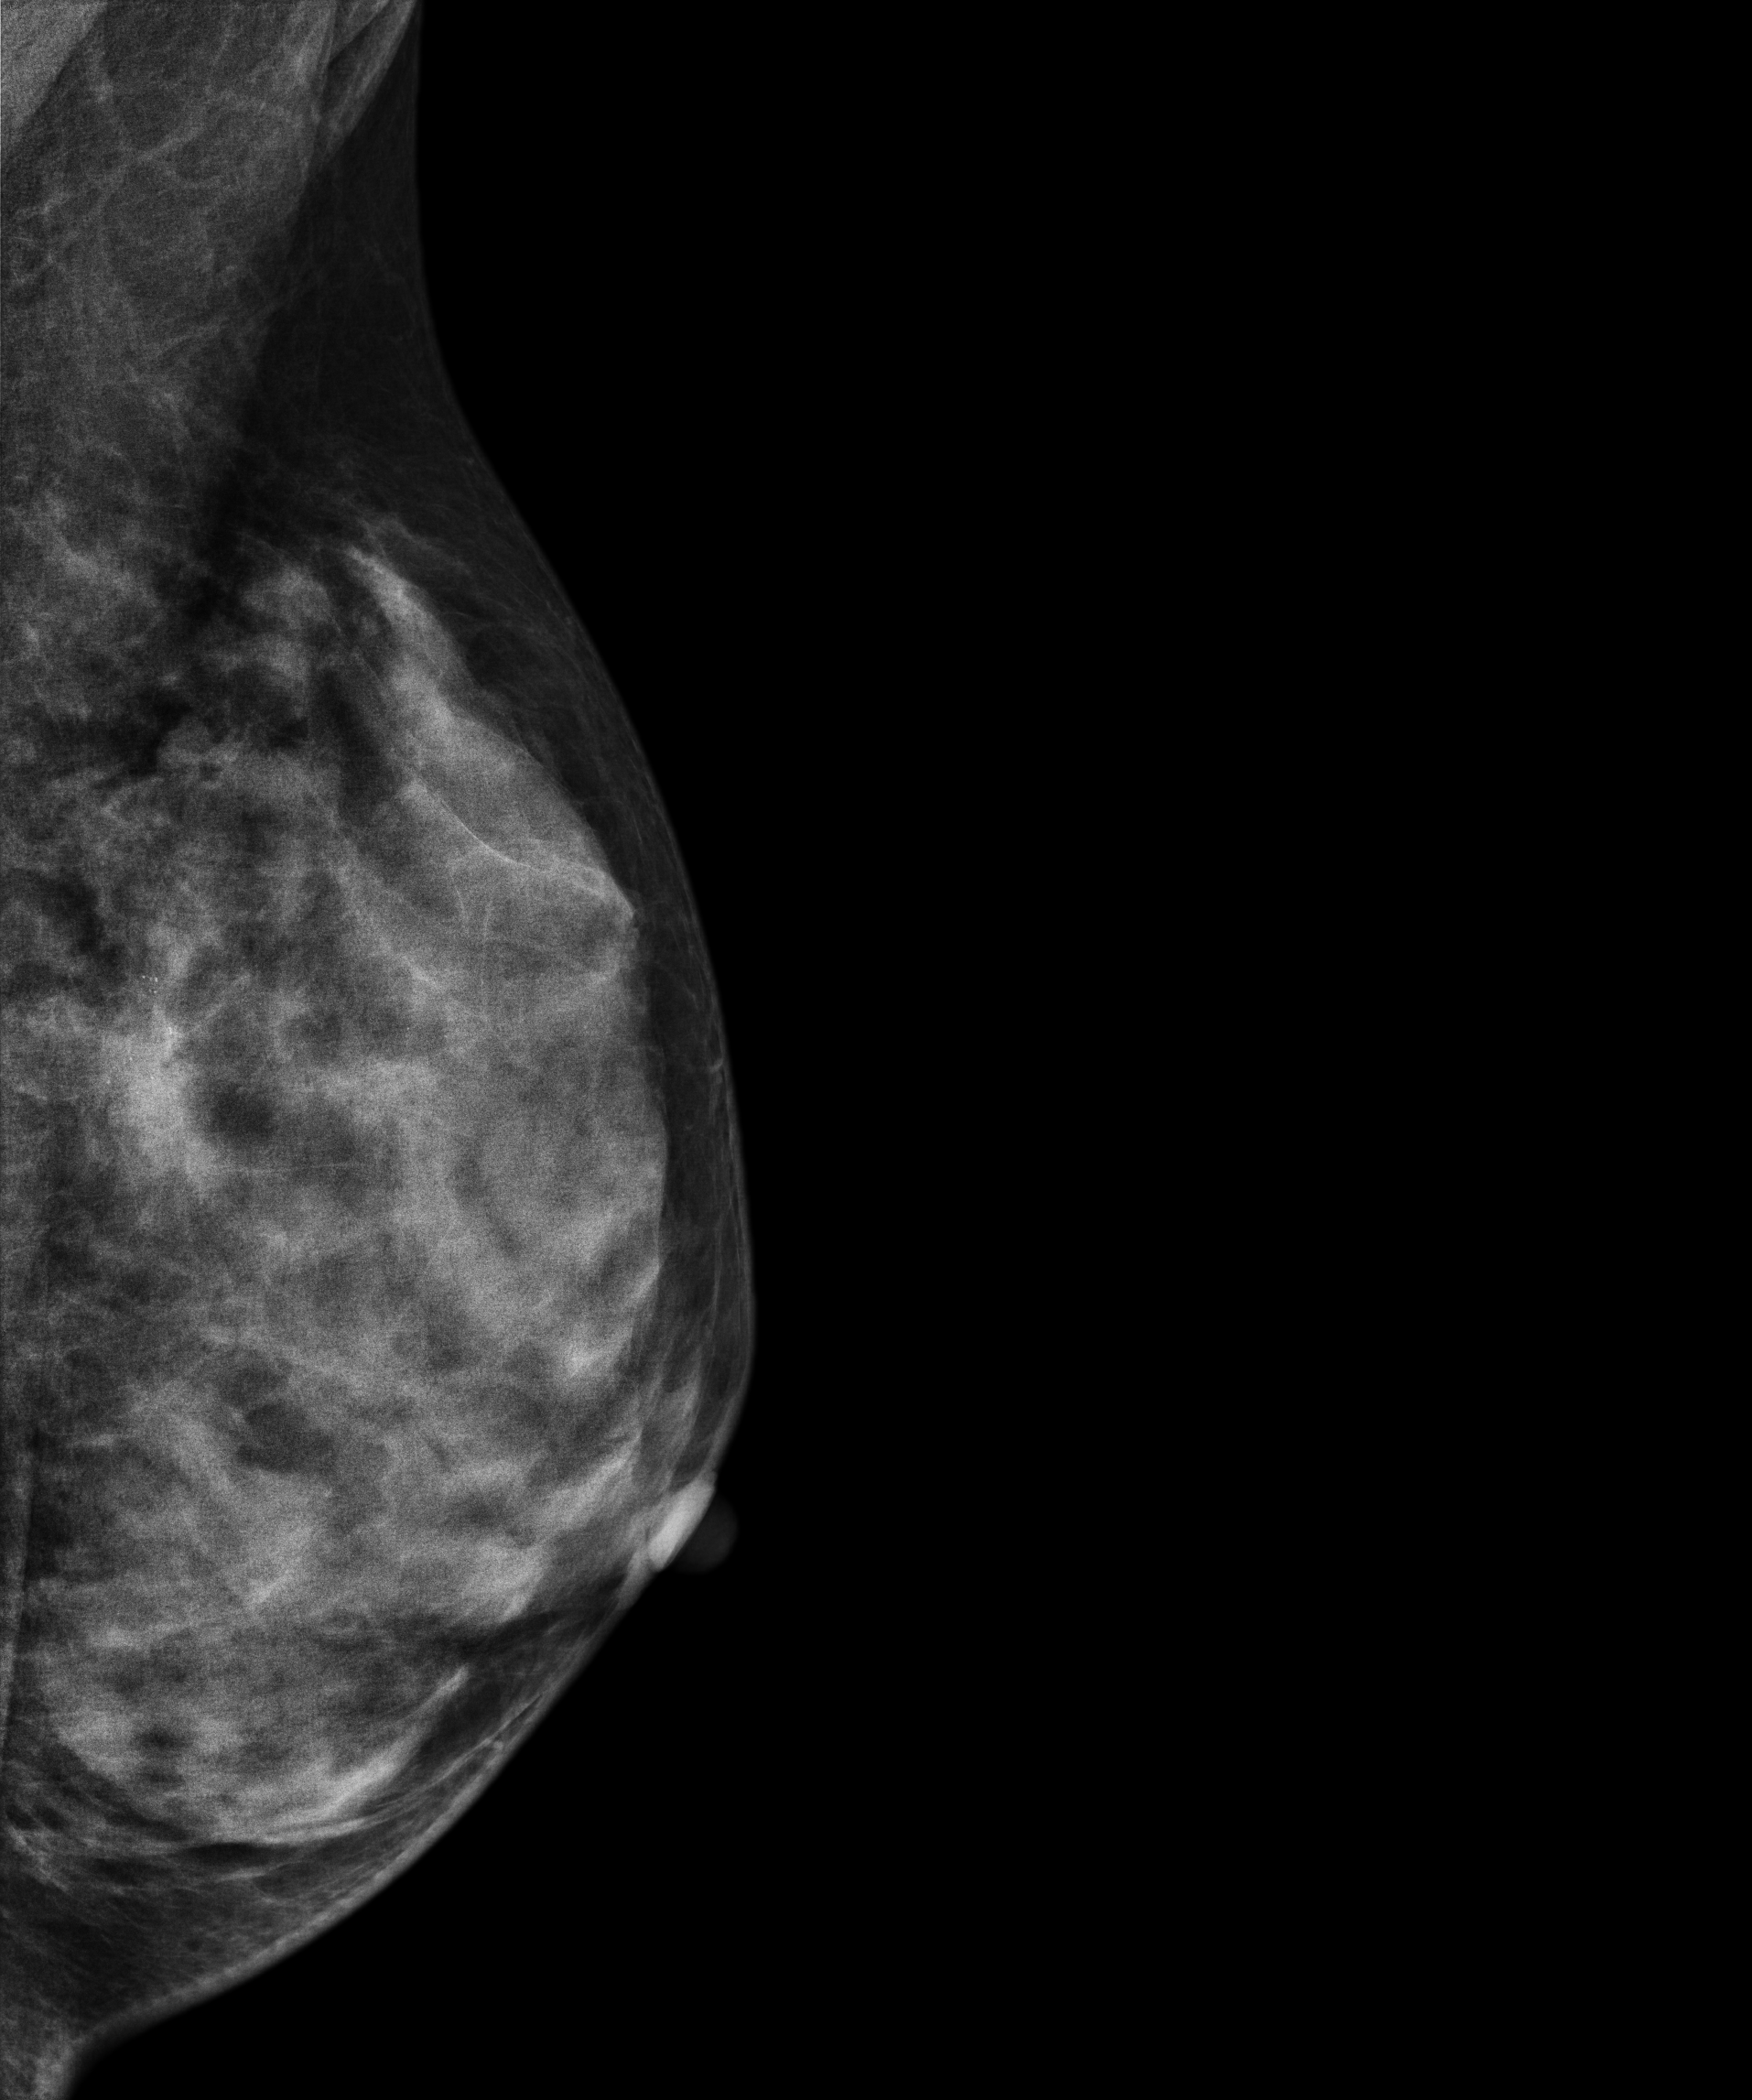
Left-breast mammogram, MLO. 31-year-old patient.
This breast has a mass and calcifications, histologically confirmed malignant.